Cranio-caudal mammogram of the right breast. 40-year-old patient.
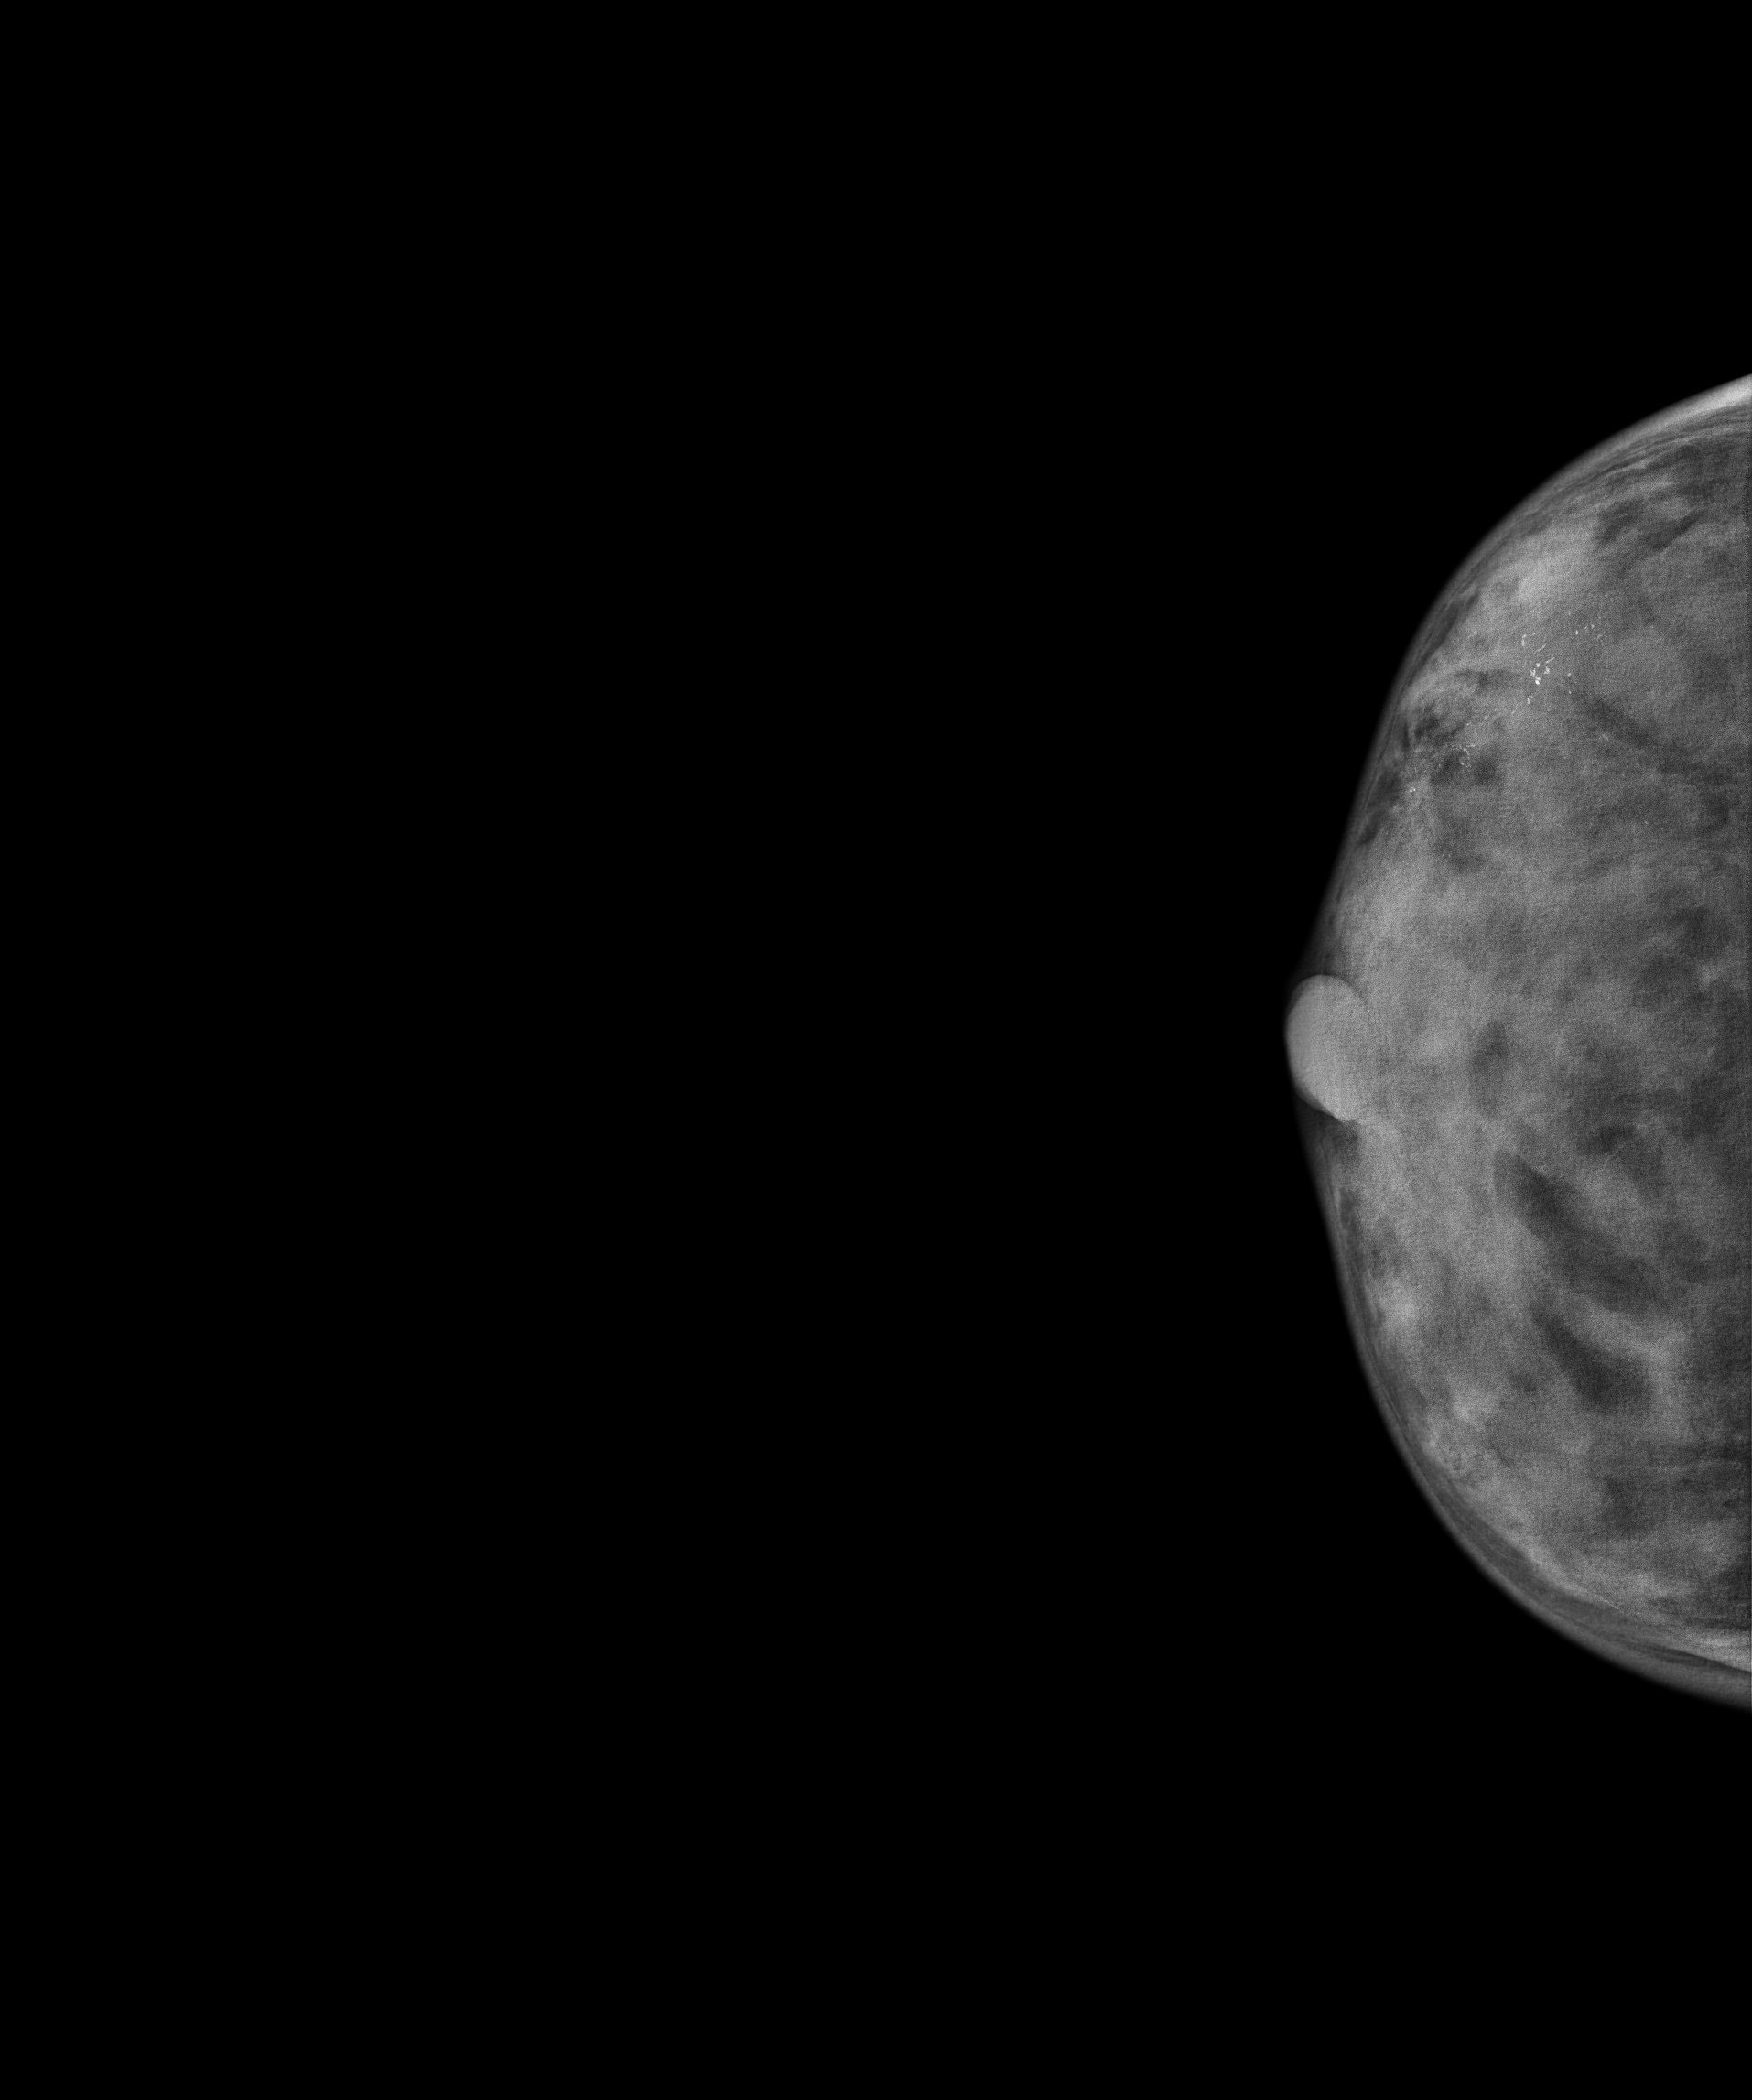
This breast has calcifications, biopsy-confirmed malignant. Molecular subtype: HER2-enriched.